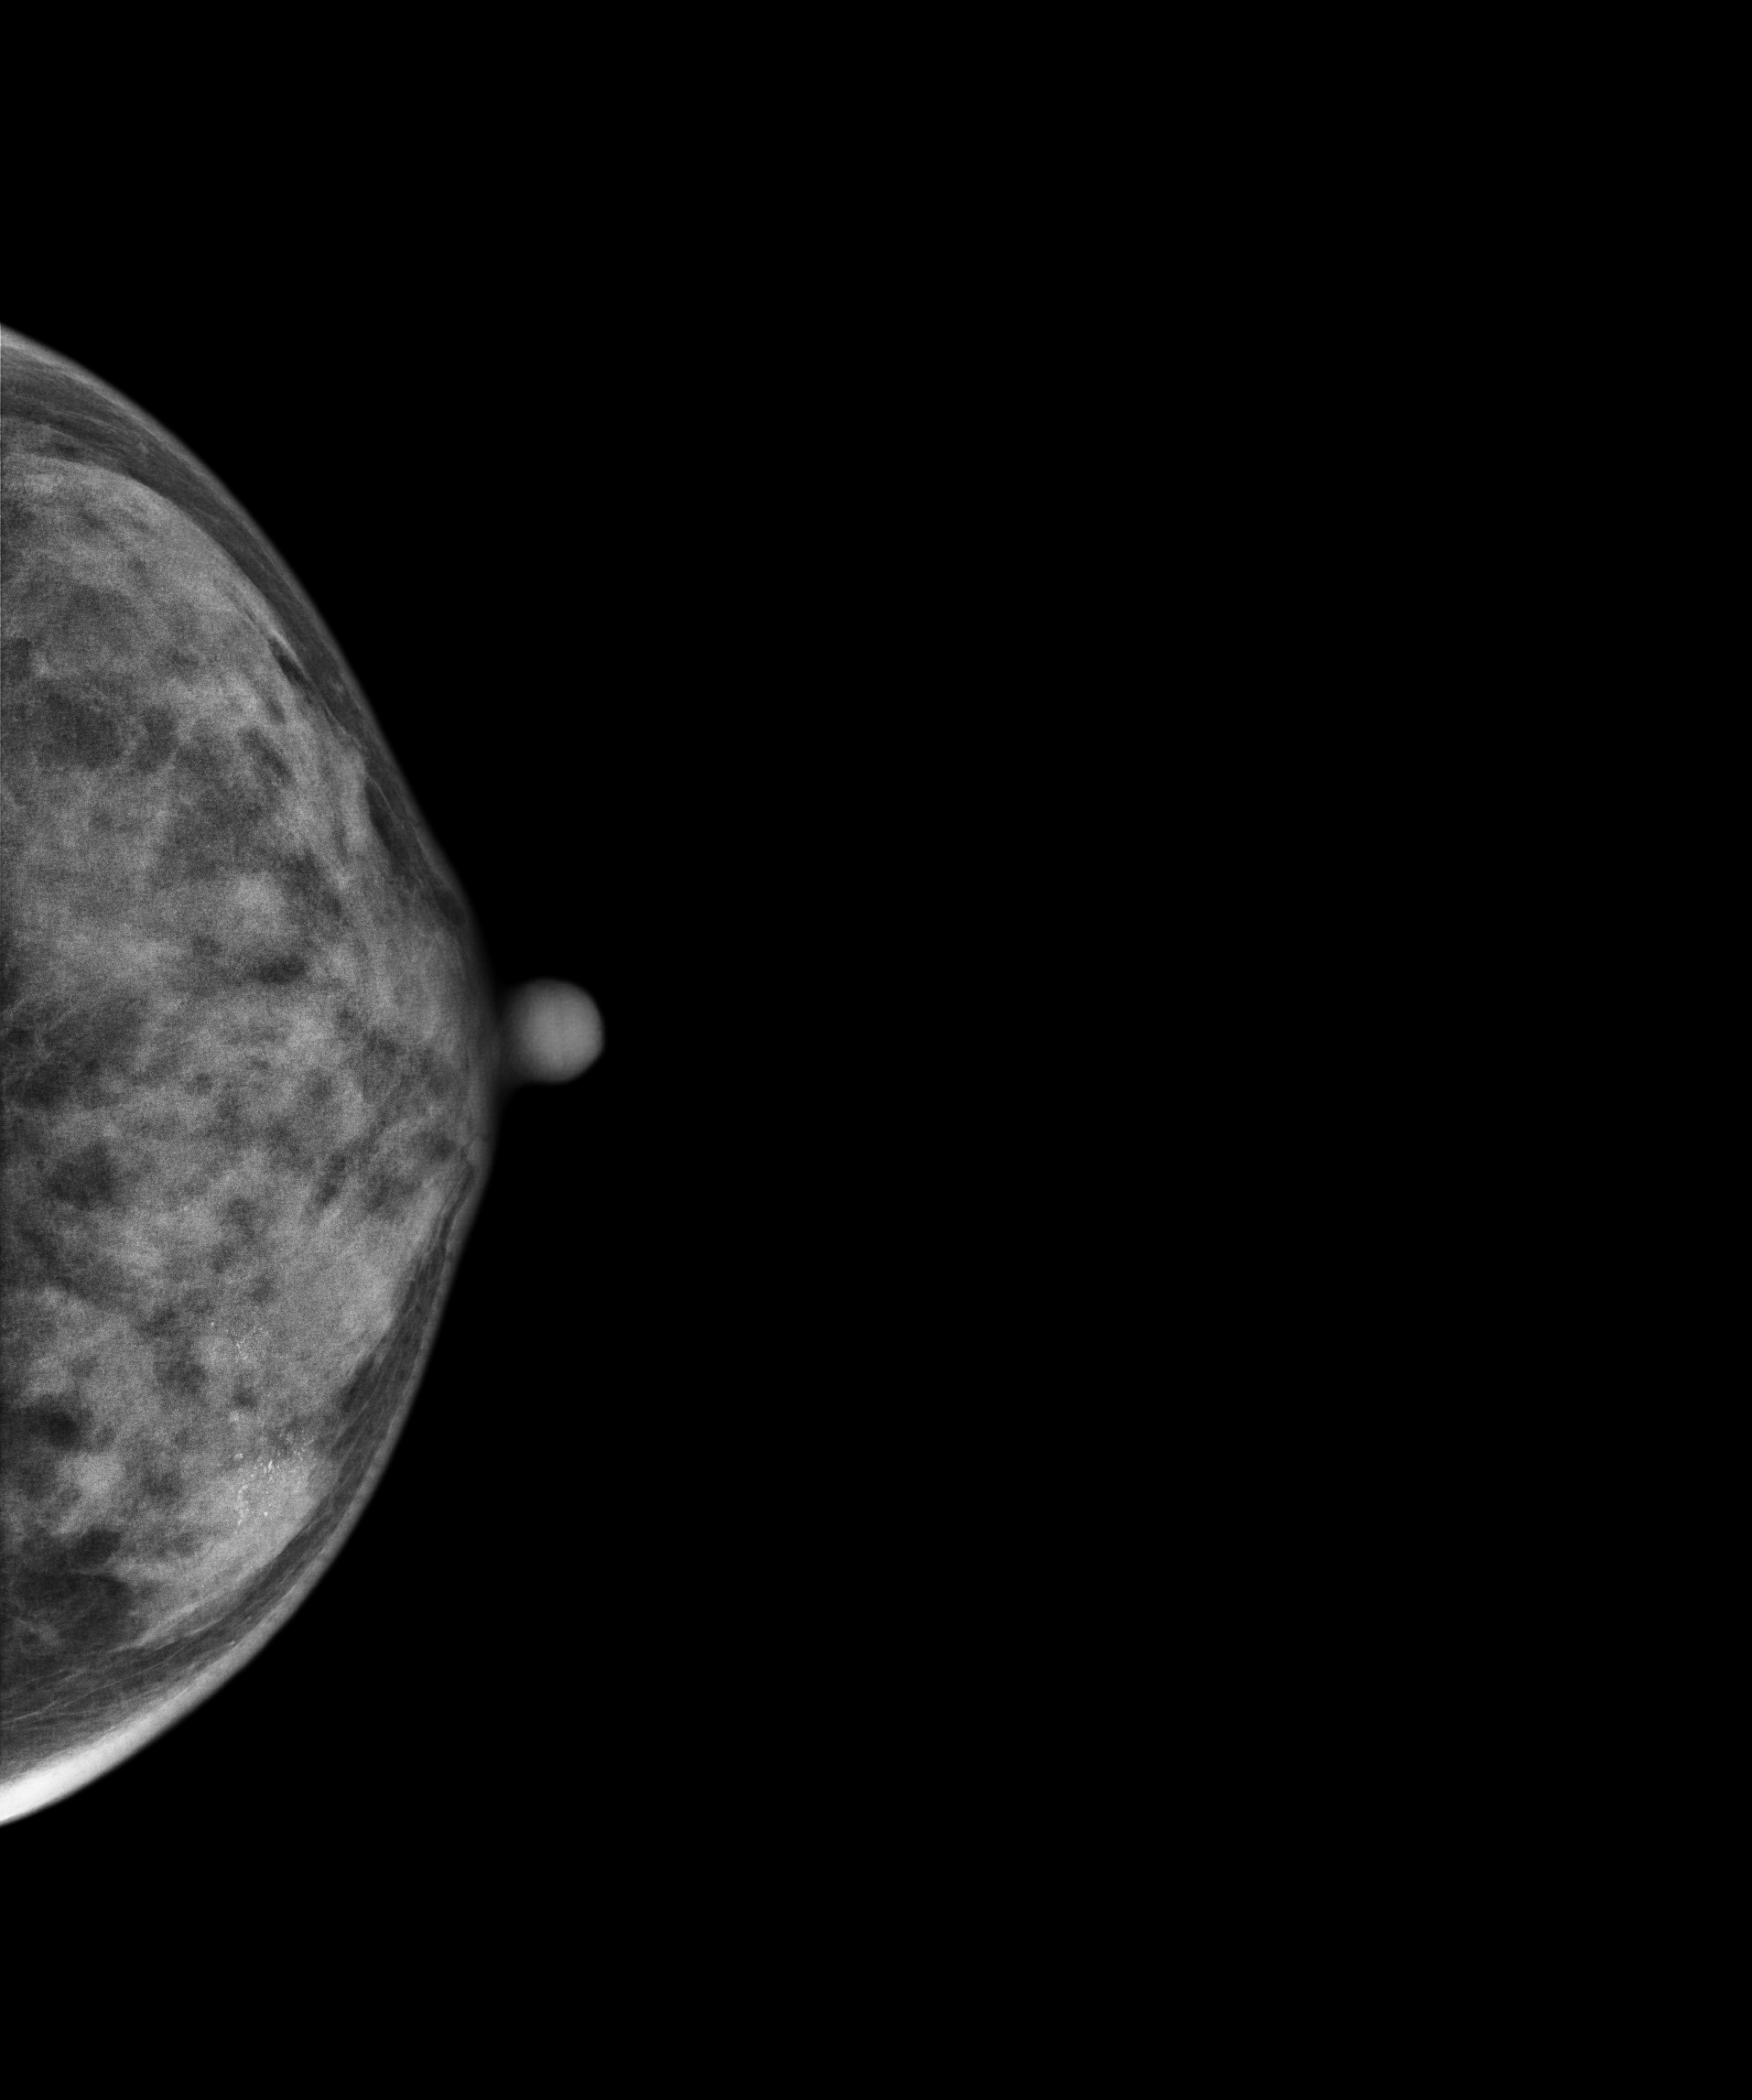
Mammogram, left breast, cranio-caudal view. 44-year-old patient.
This breast has a mass and calcifications, pathology-confirmed malignant. Molecular subtype: luminal B.